Medio-lateral oblique mammogram of the left breast. Patient age 57.
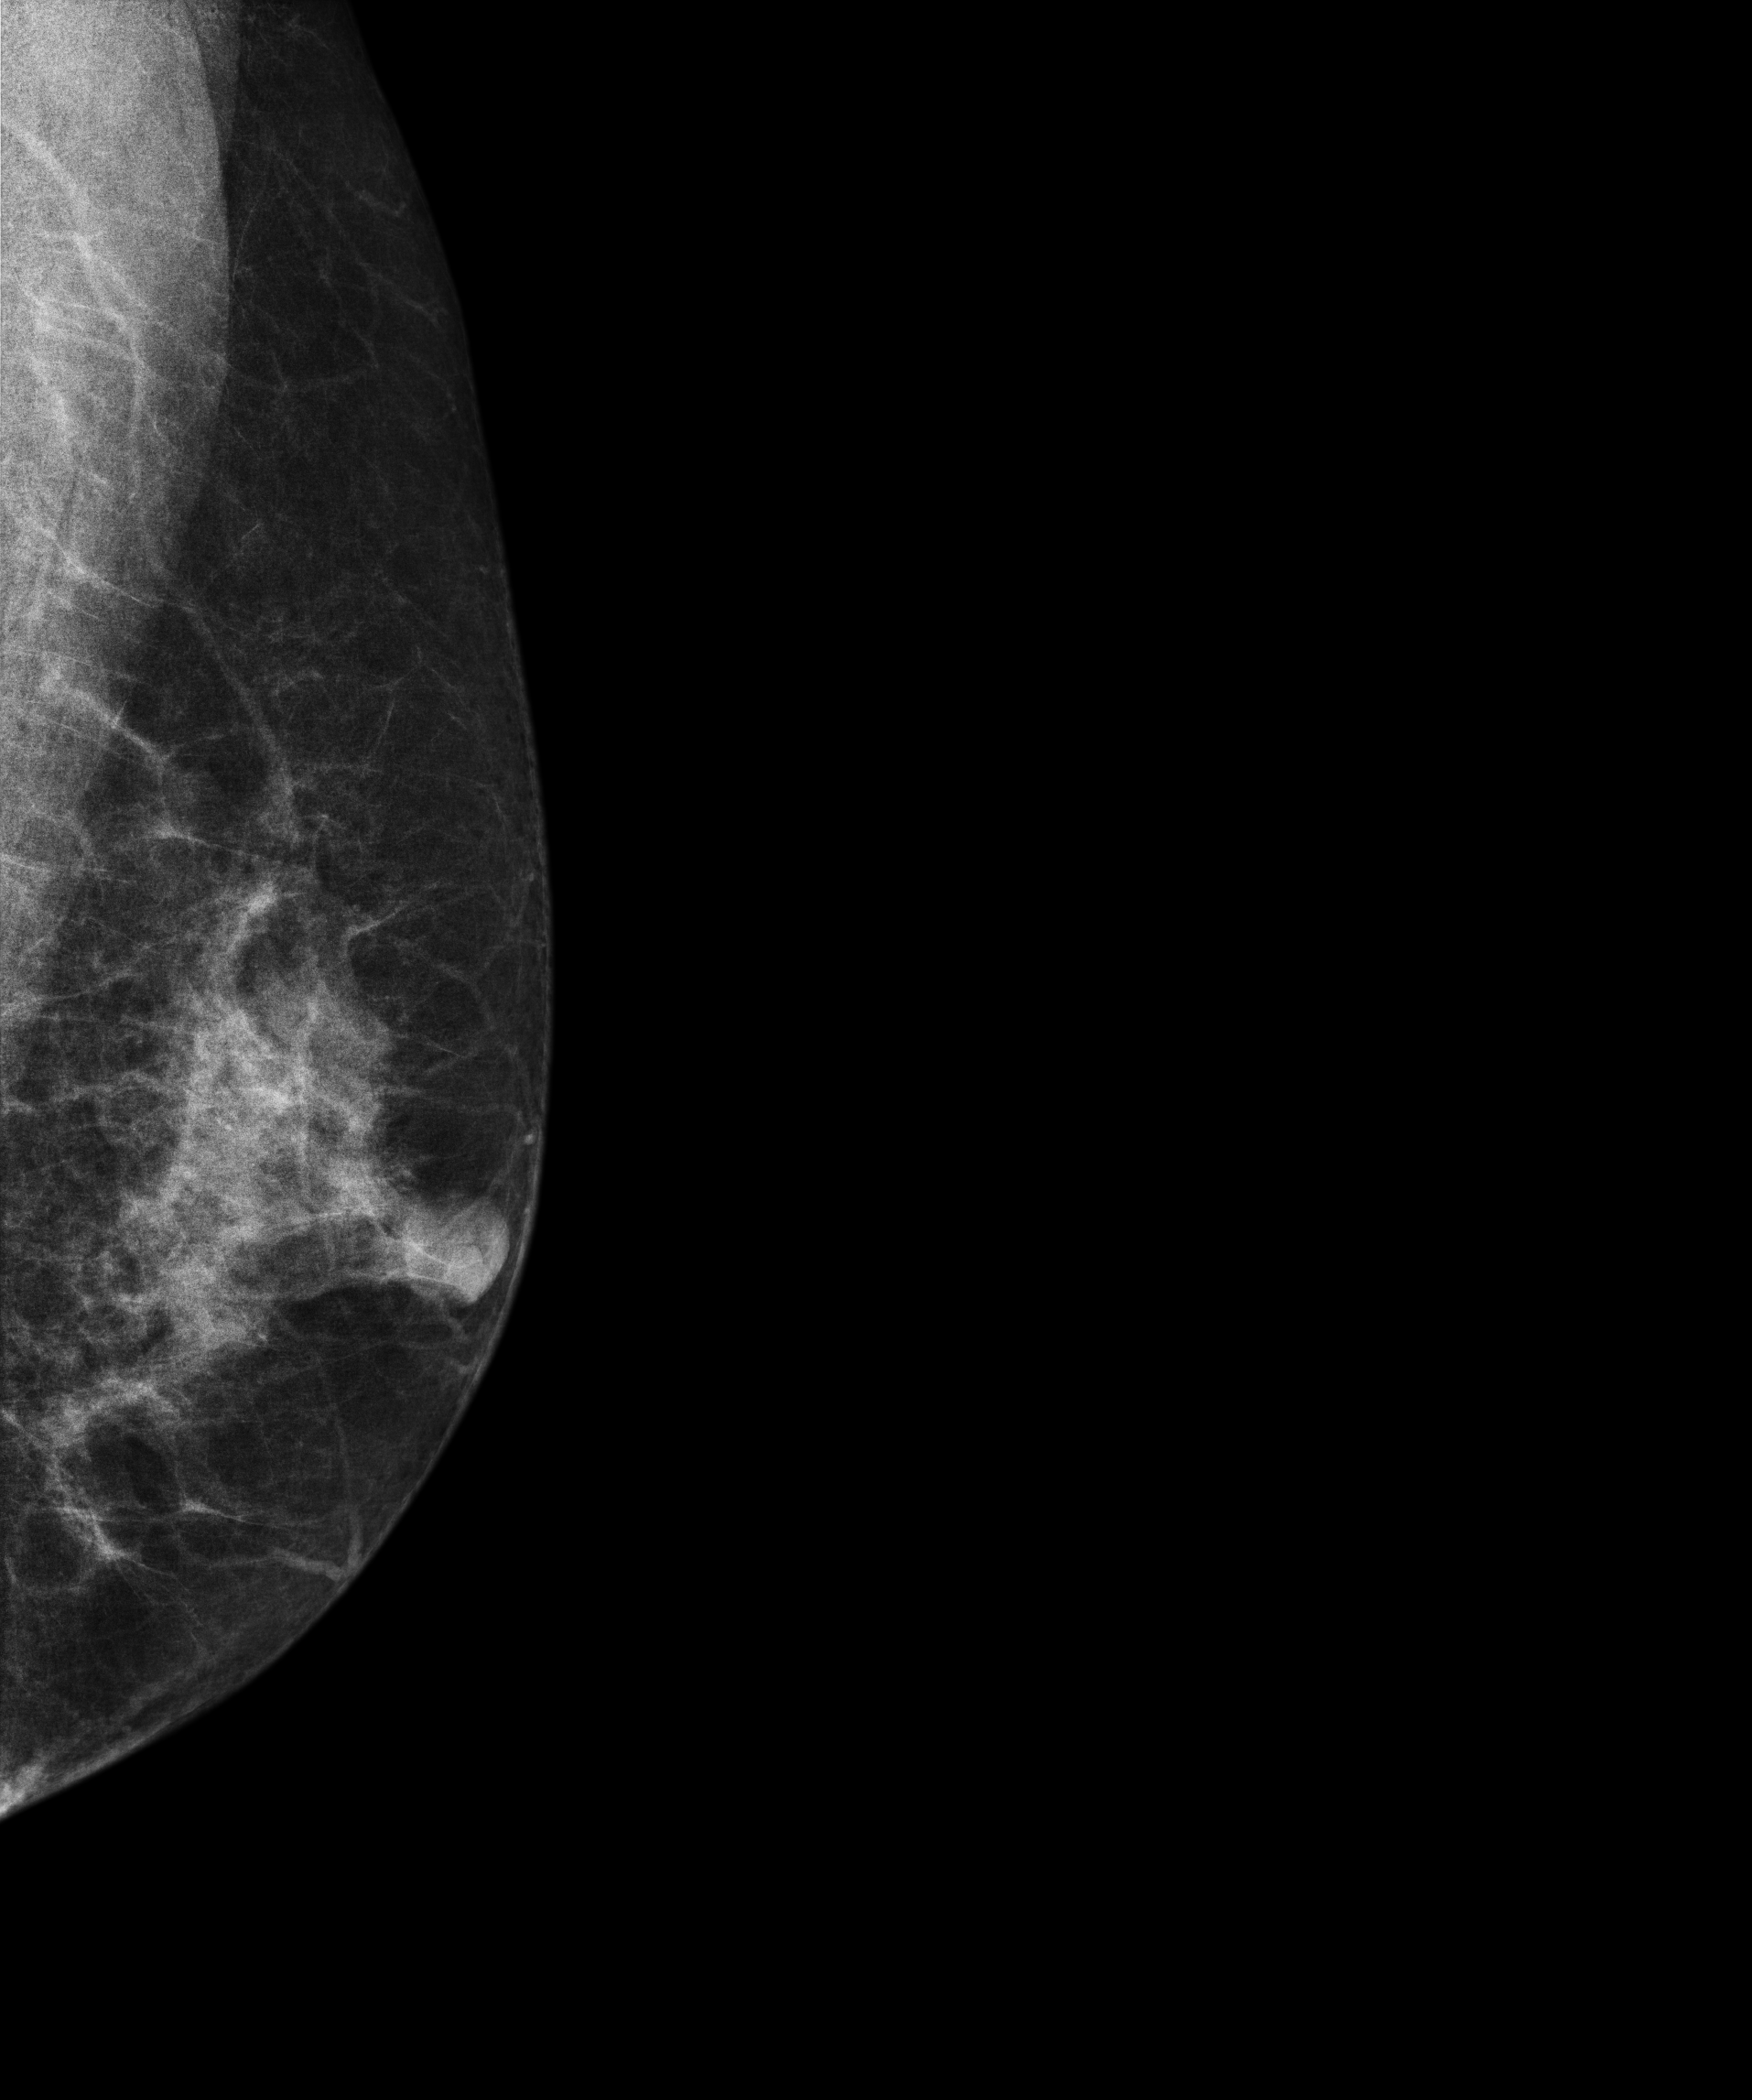
Contralateral breast — no documented abnormality on this side.